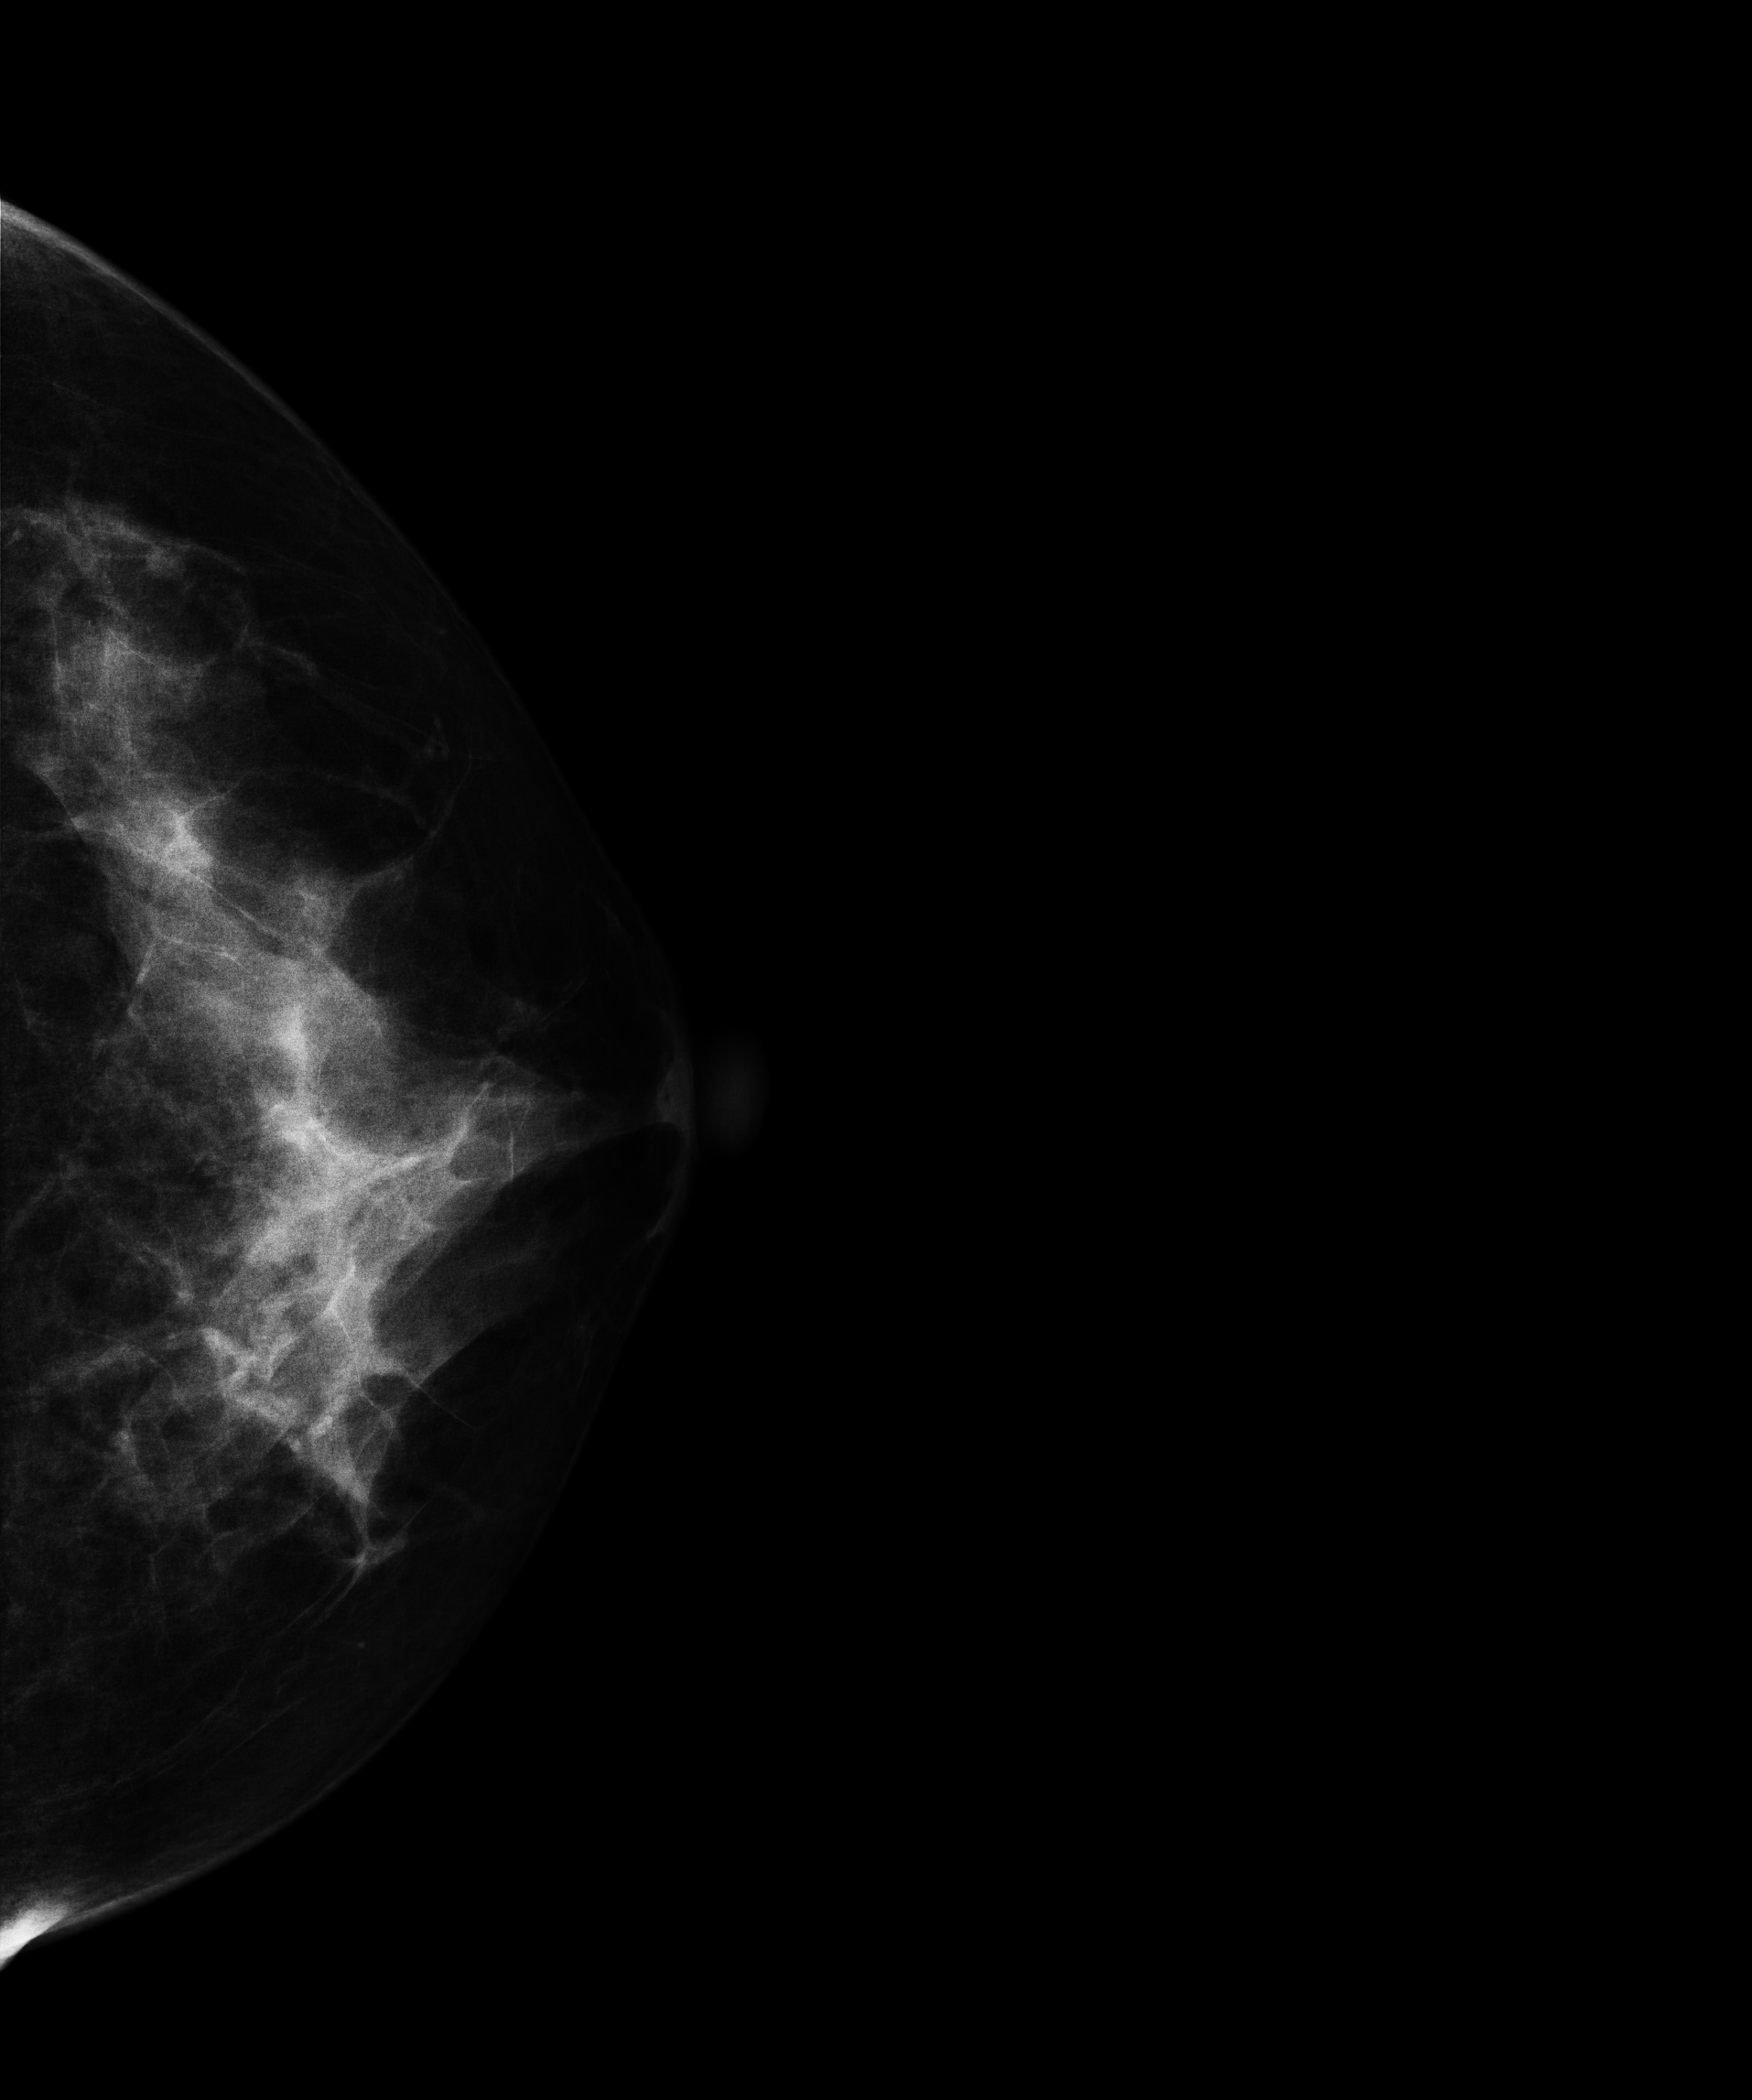
Mammogram — left cranio-caudal. Patient age 47.
Contralateral breast — no documented abnormality on this side.